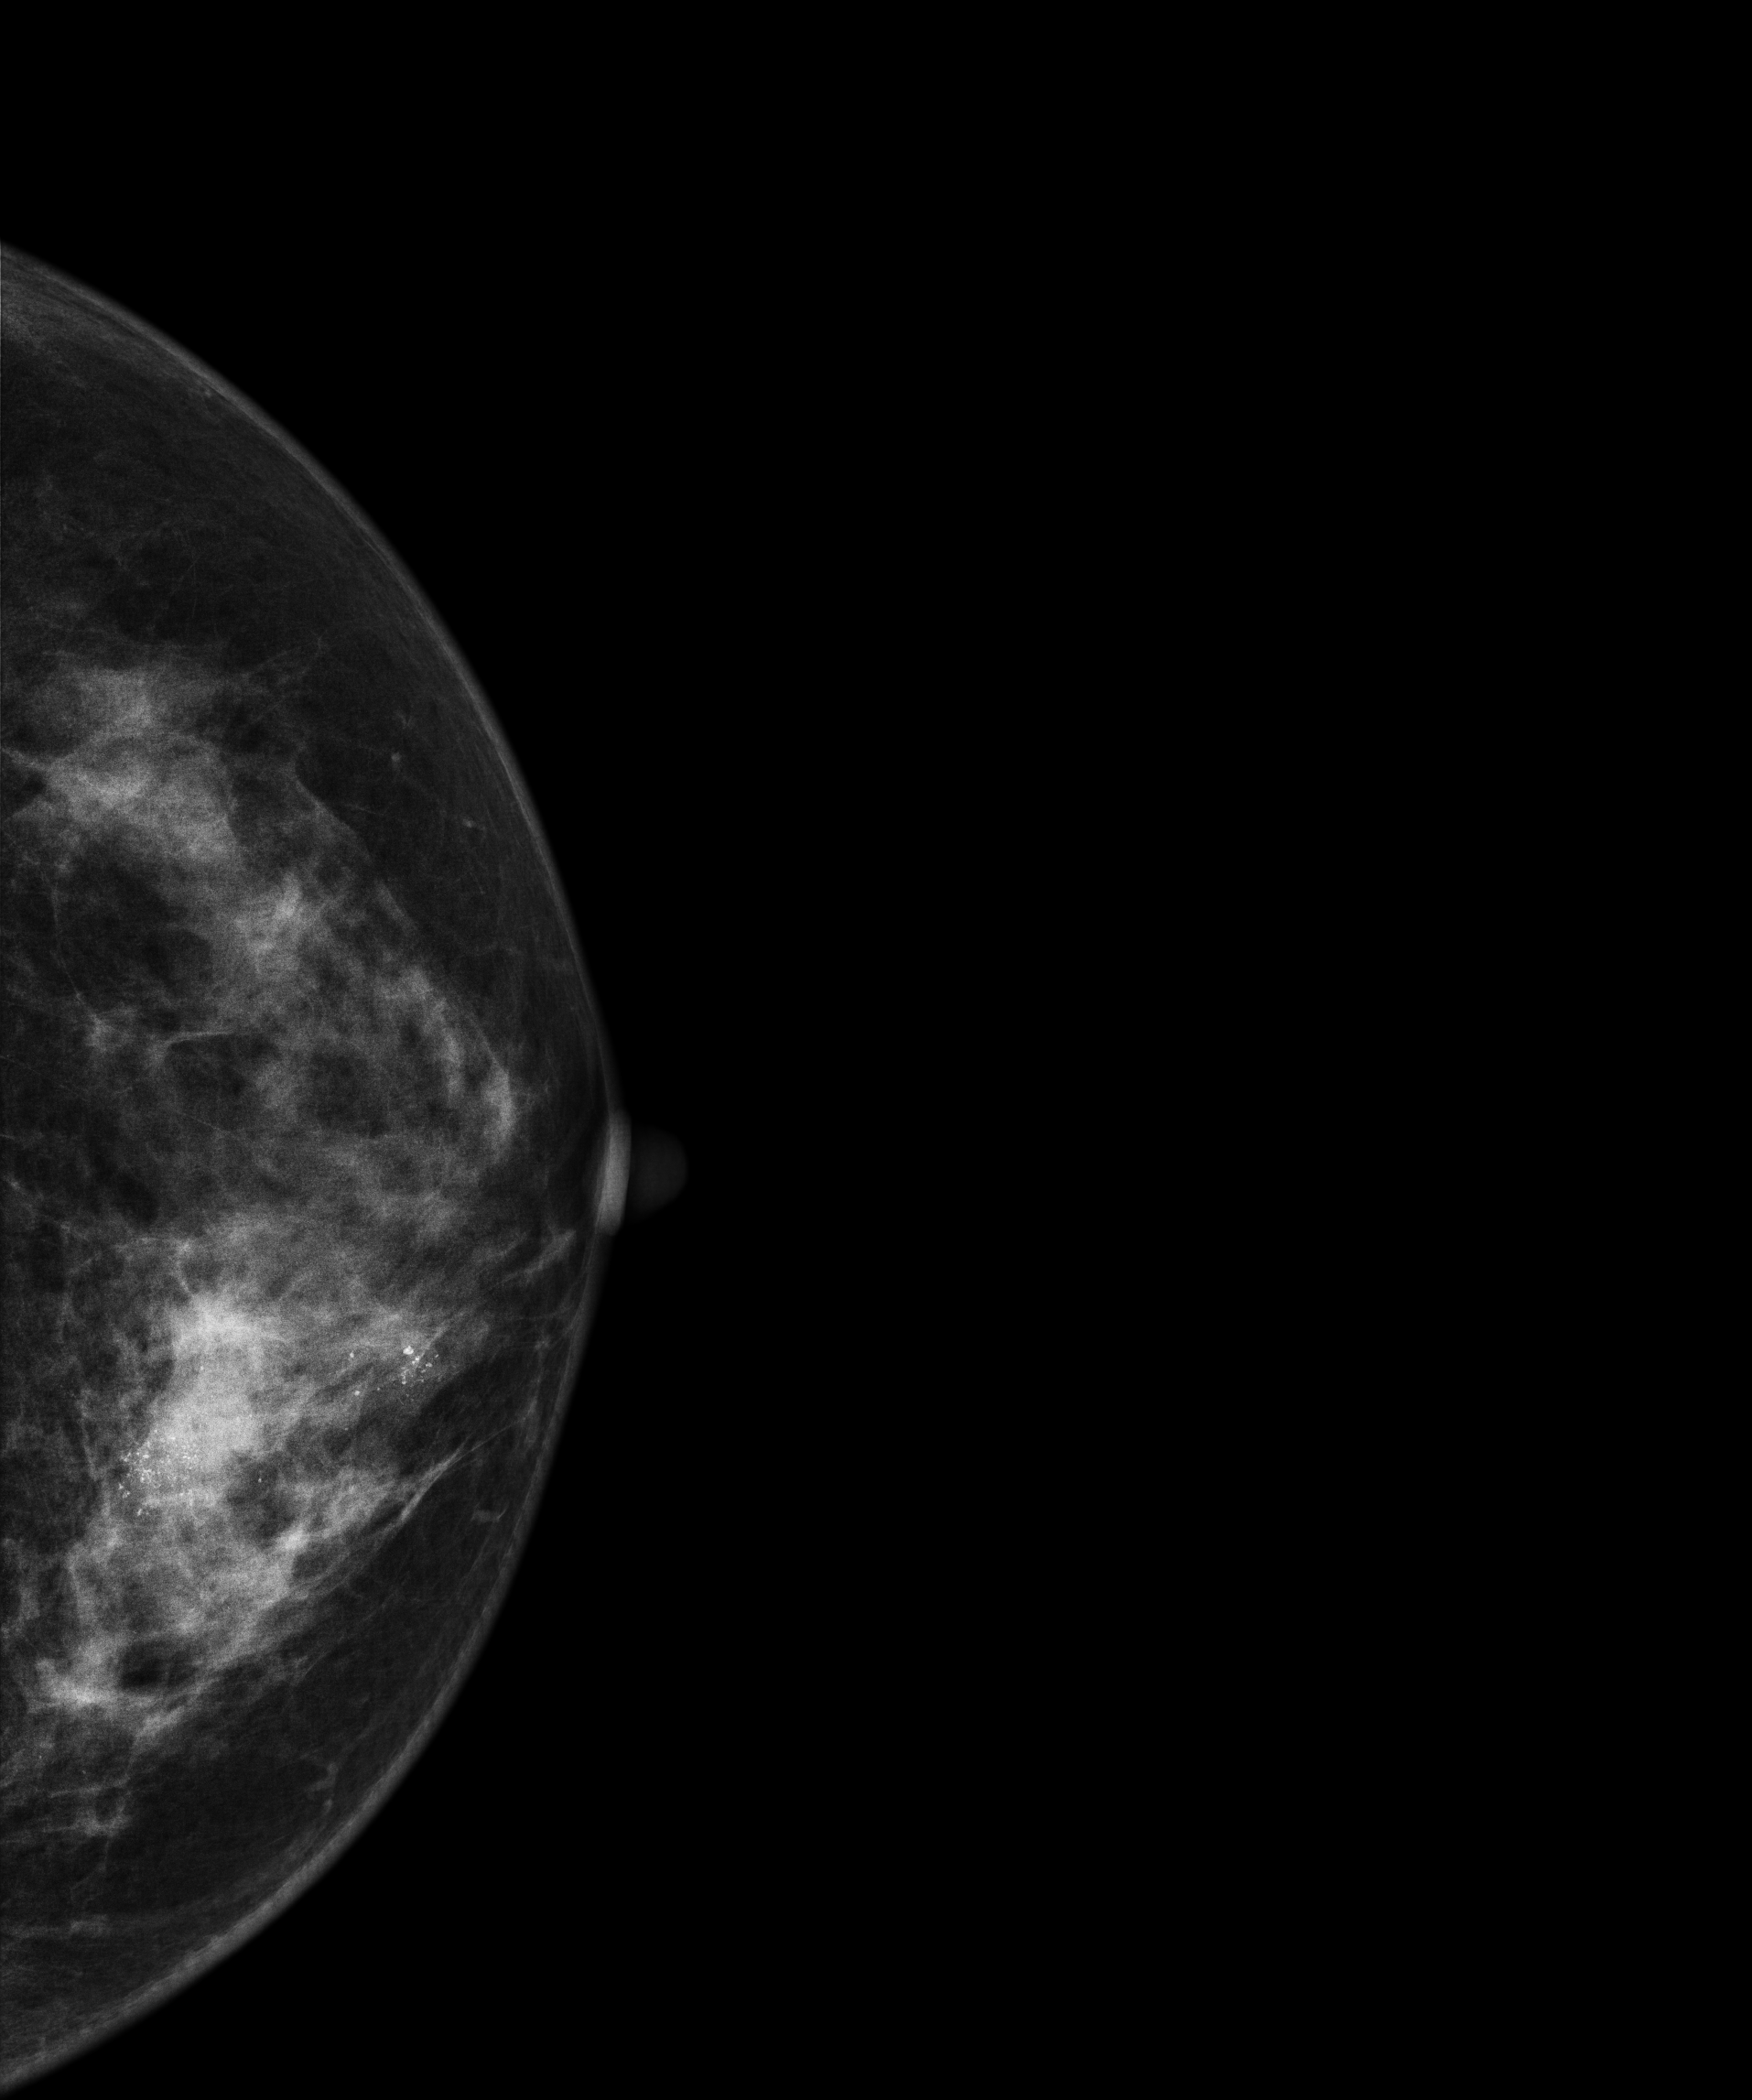
Digital mammography. Left breast, cranio-caudal projection. Patient age 51.
This breast has a mass and calcifications, biopsy-confirmed malignant.